Left-breast mammogram, cranio-caudal. 59-year-old patient.
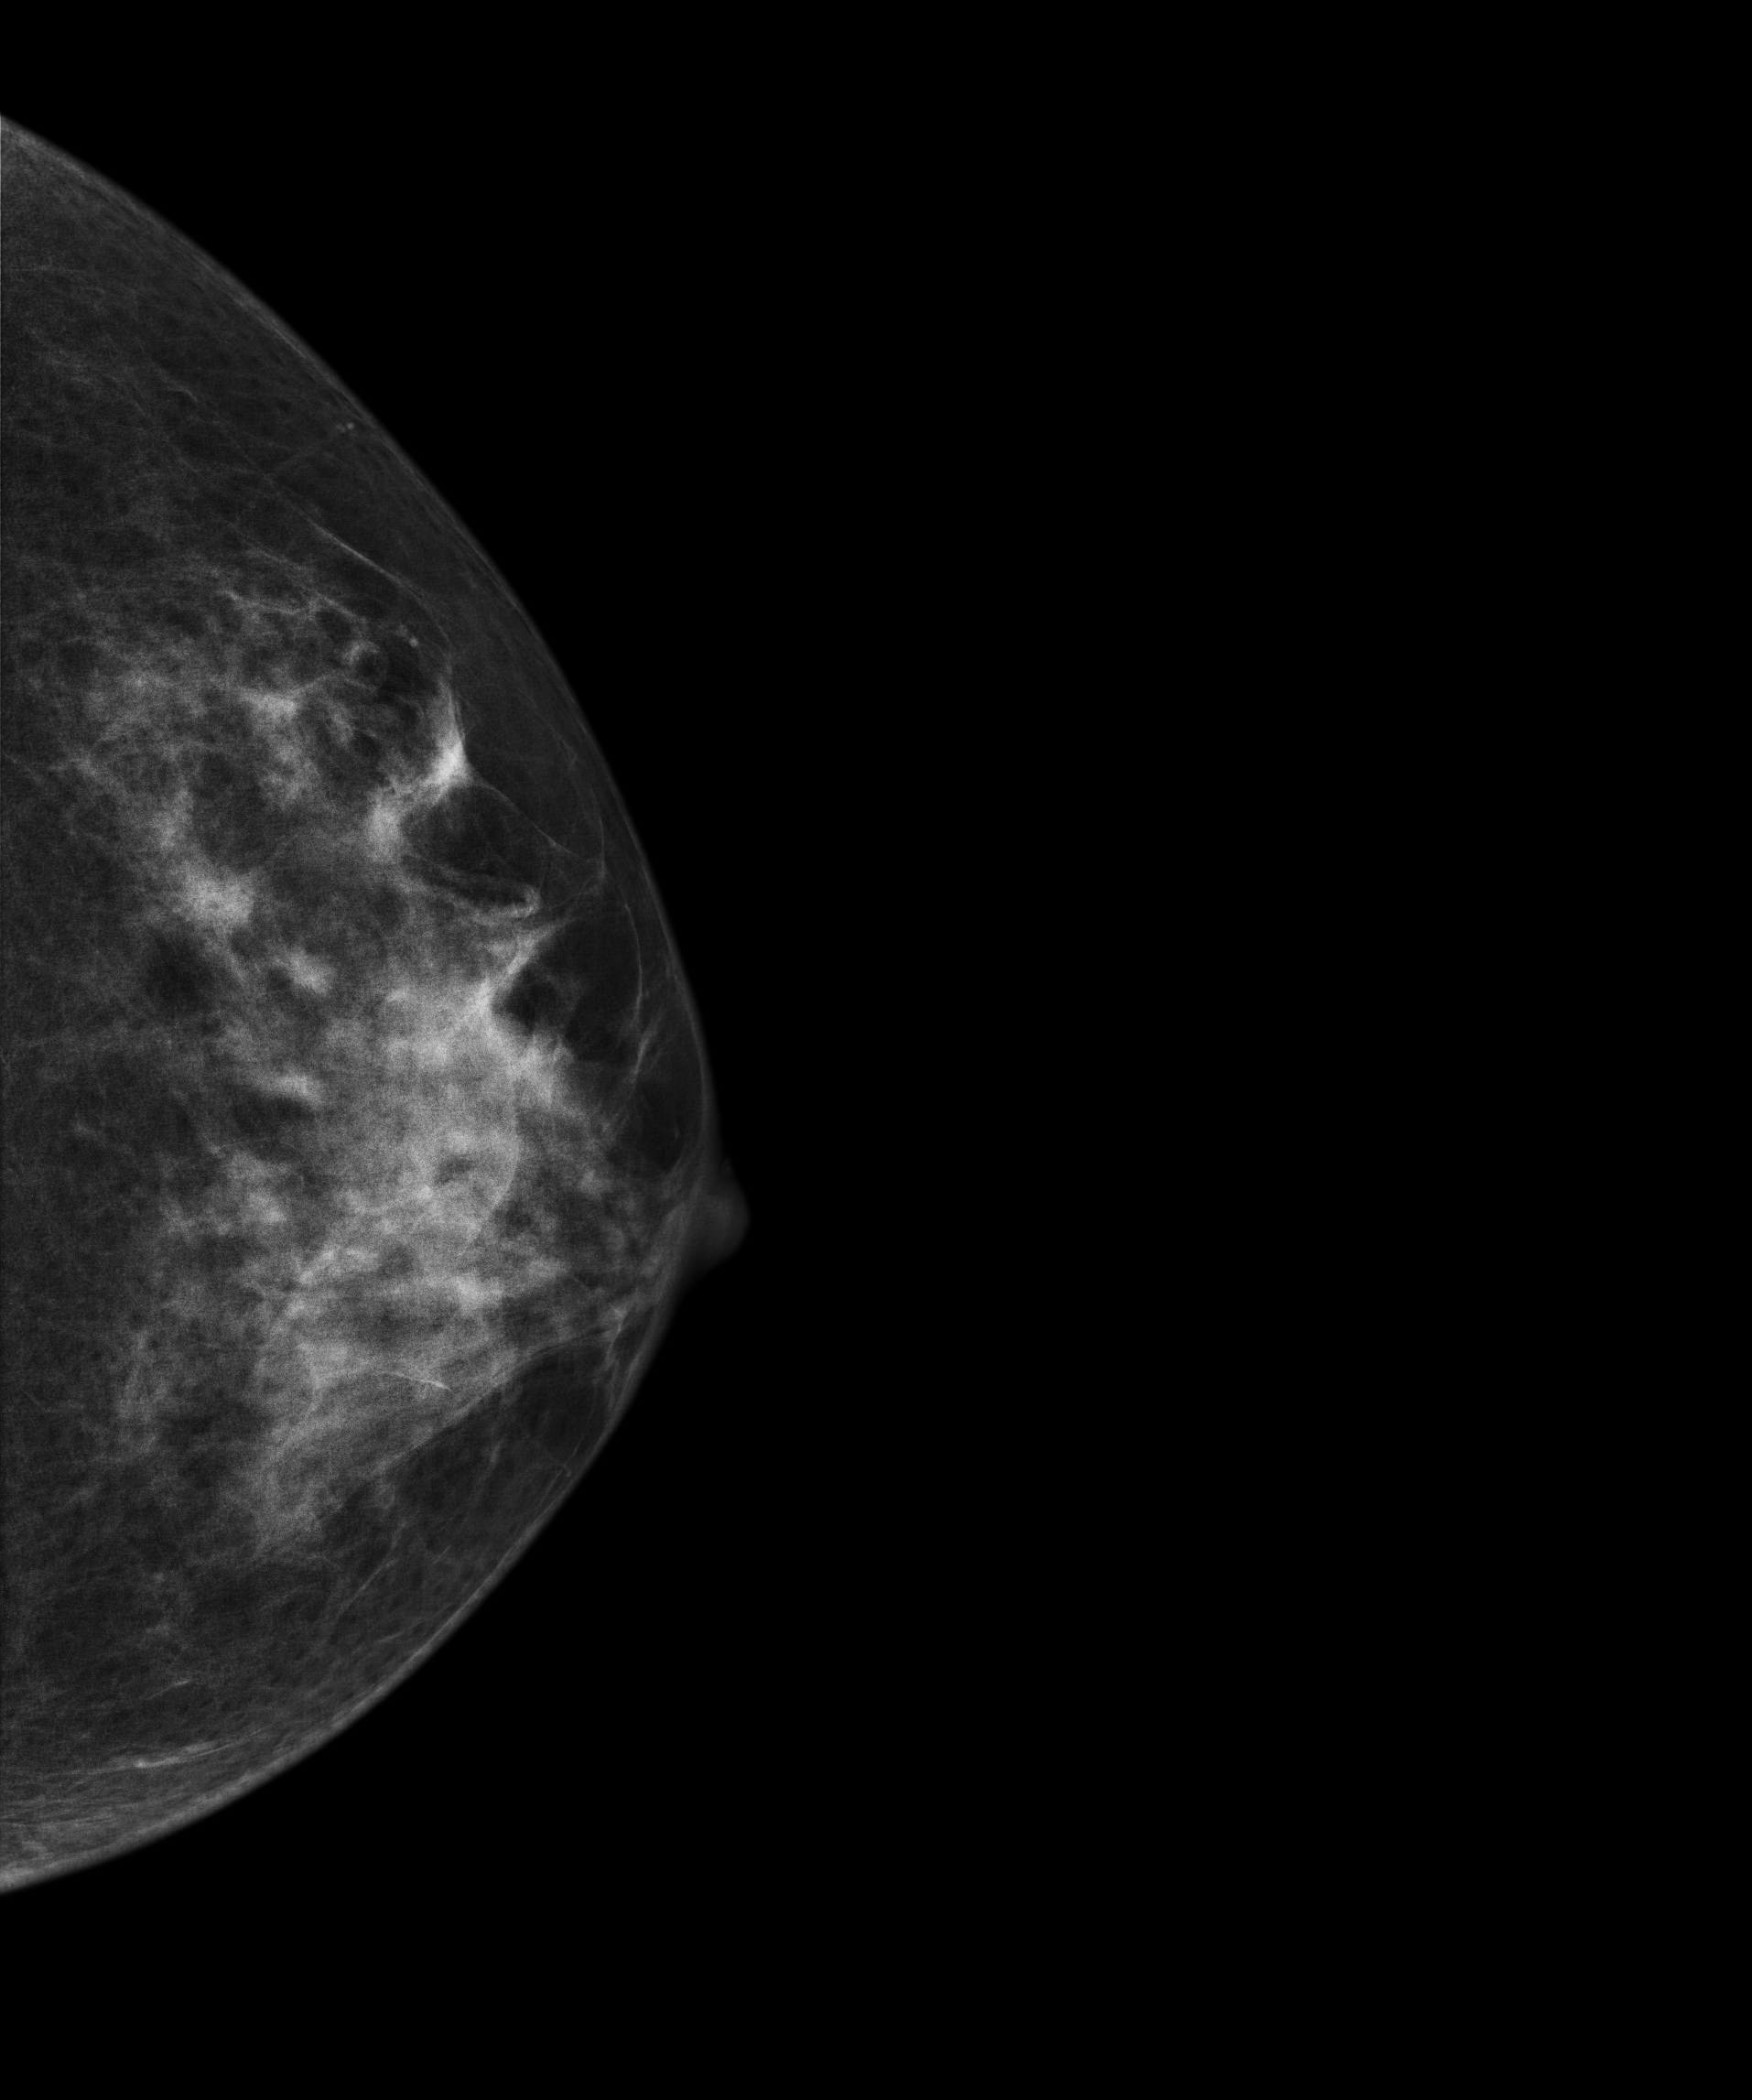
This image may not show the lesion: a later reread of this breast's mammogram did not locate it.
This breast has a mass, biopsy-confirmed benign.